Mammogram, right breast, MLO view. 34-year-old patient.
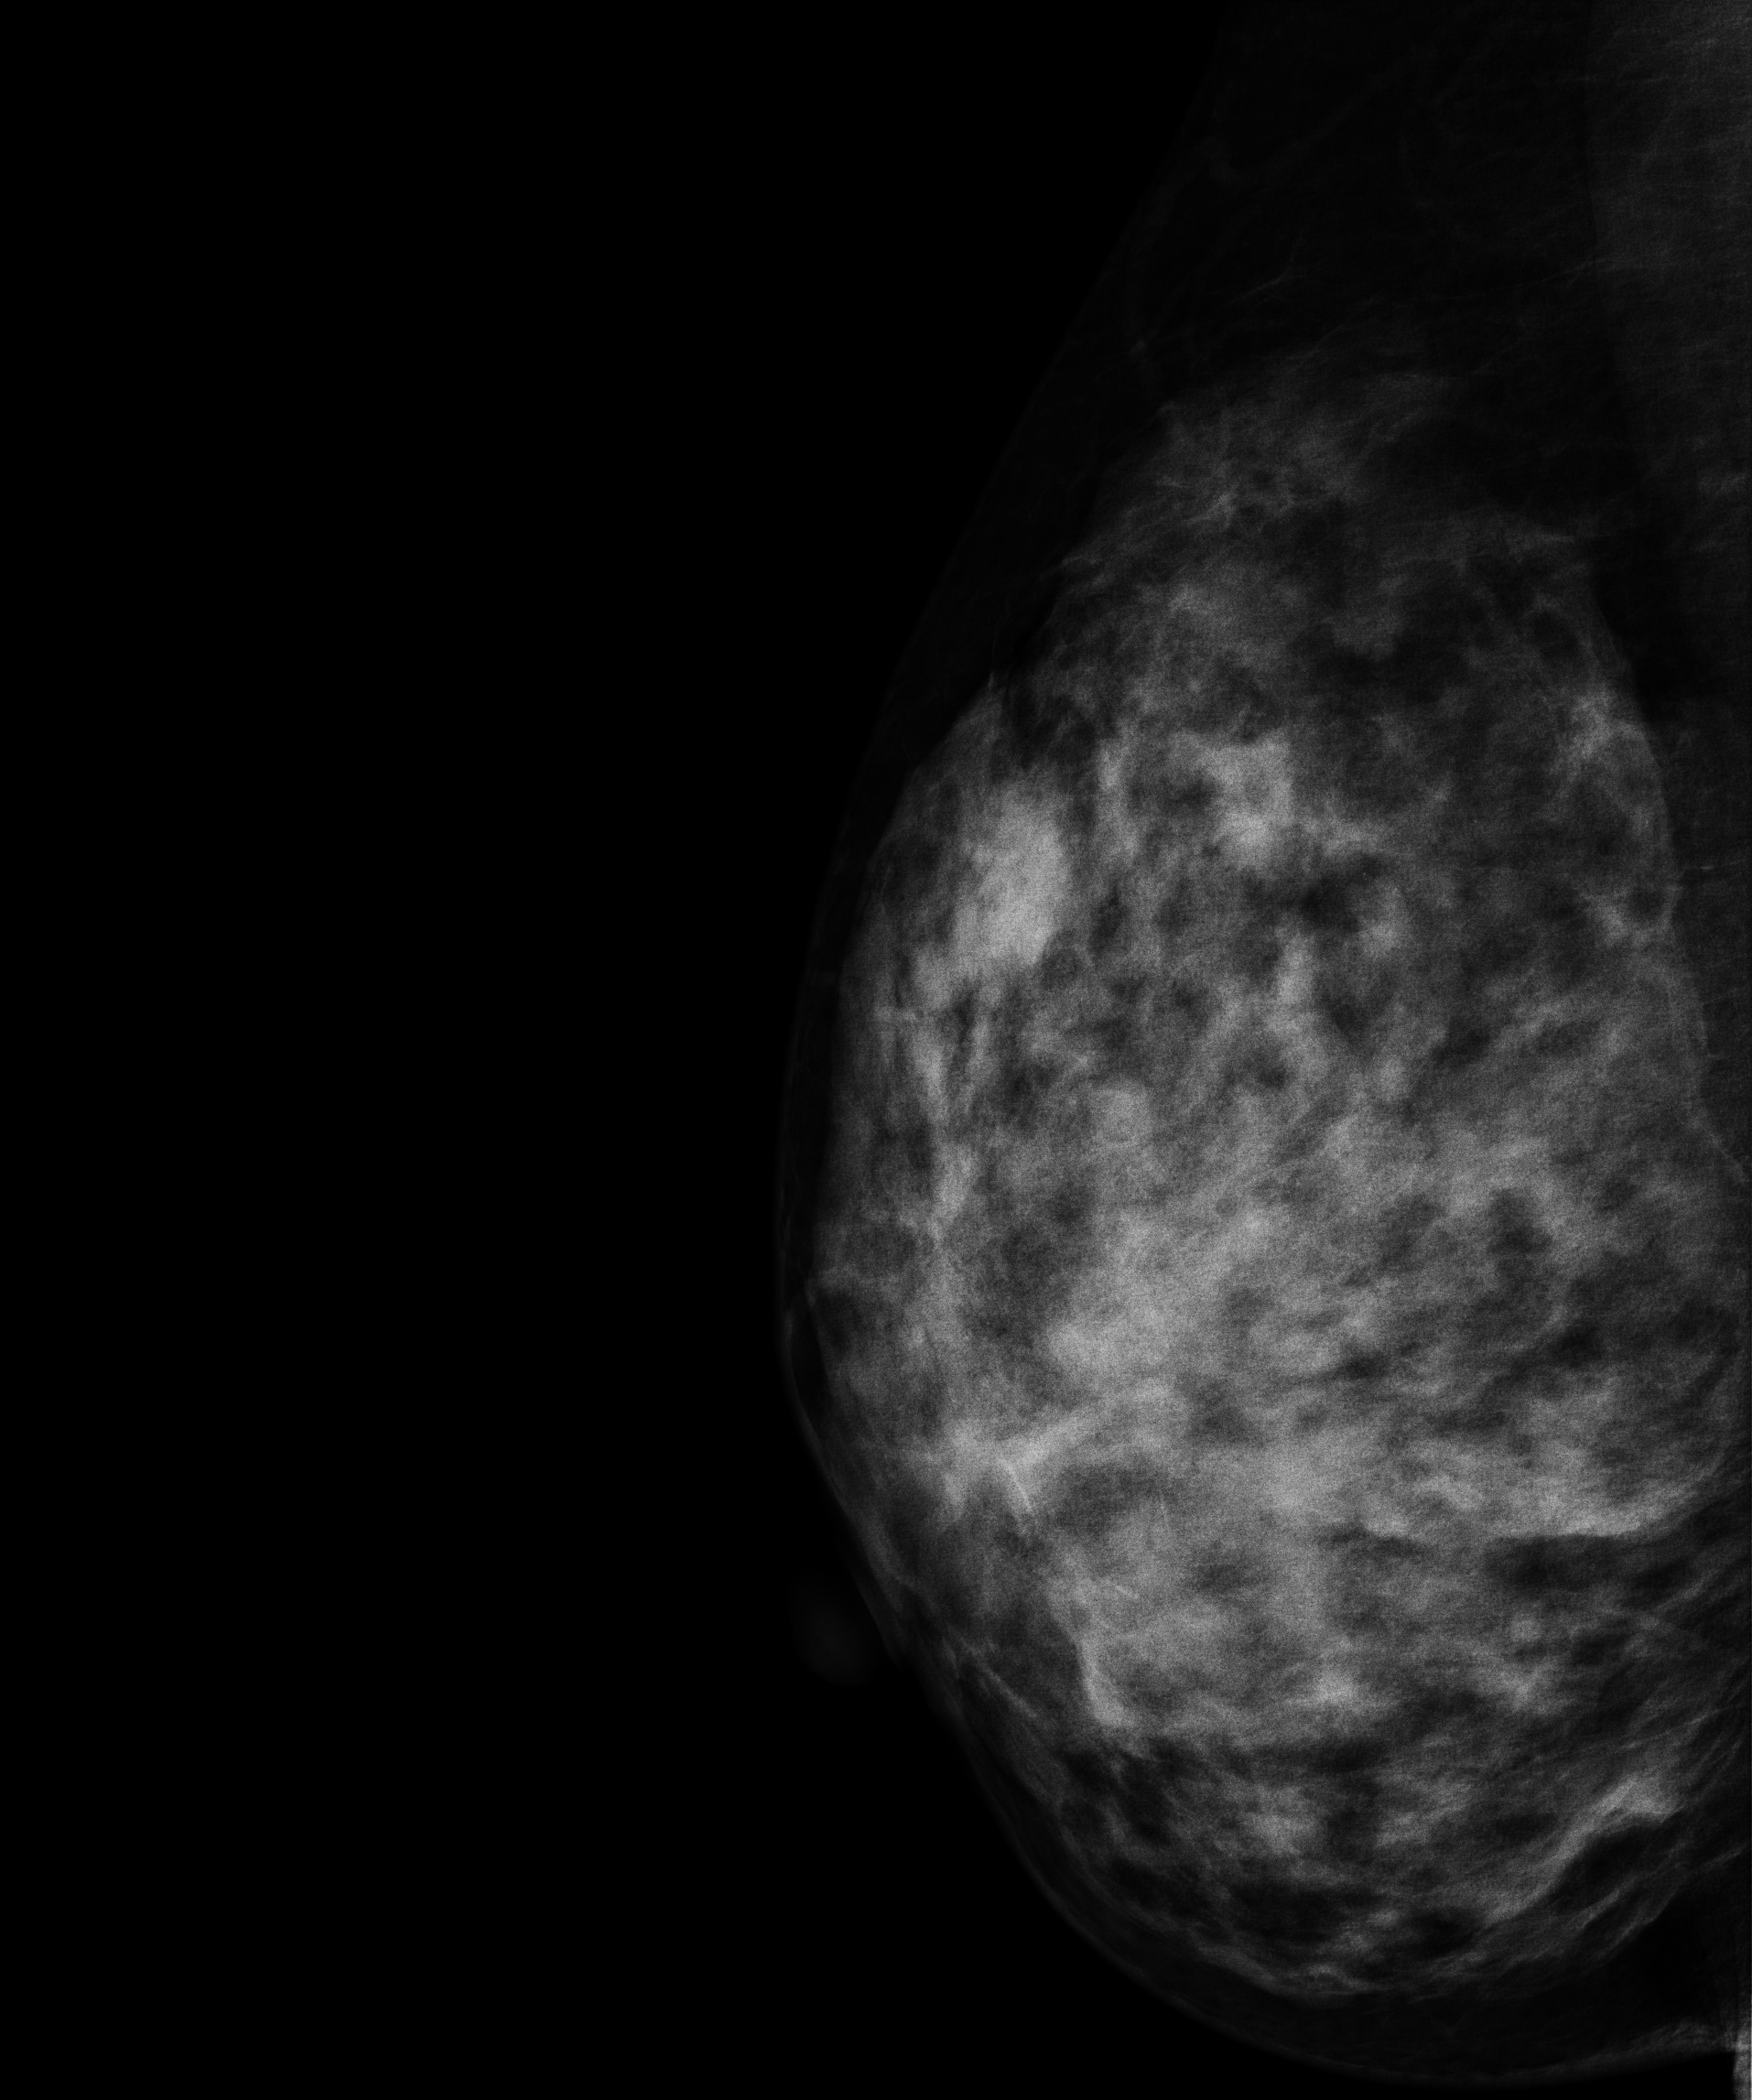
Contralateral breast — no documented abnormality on this side.